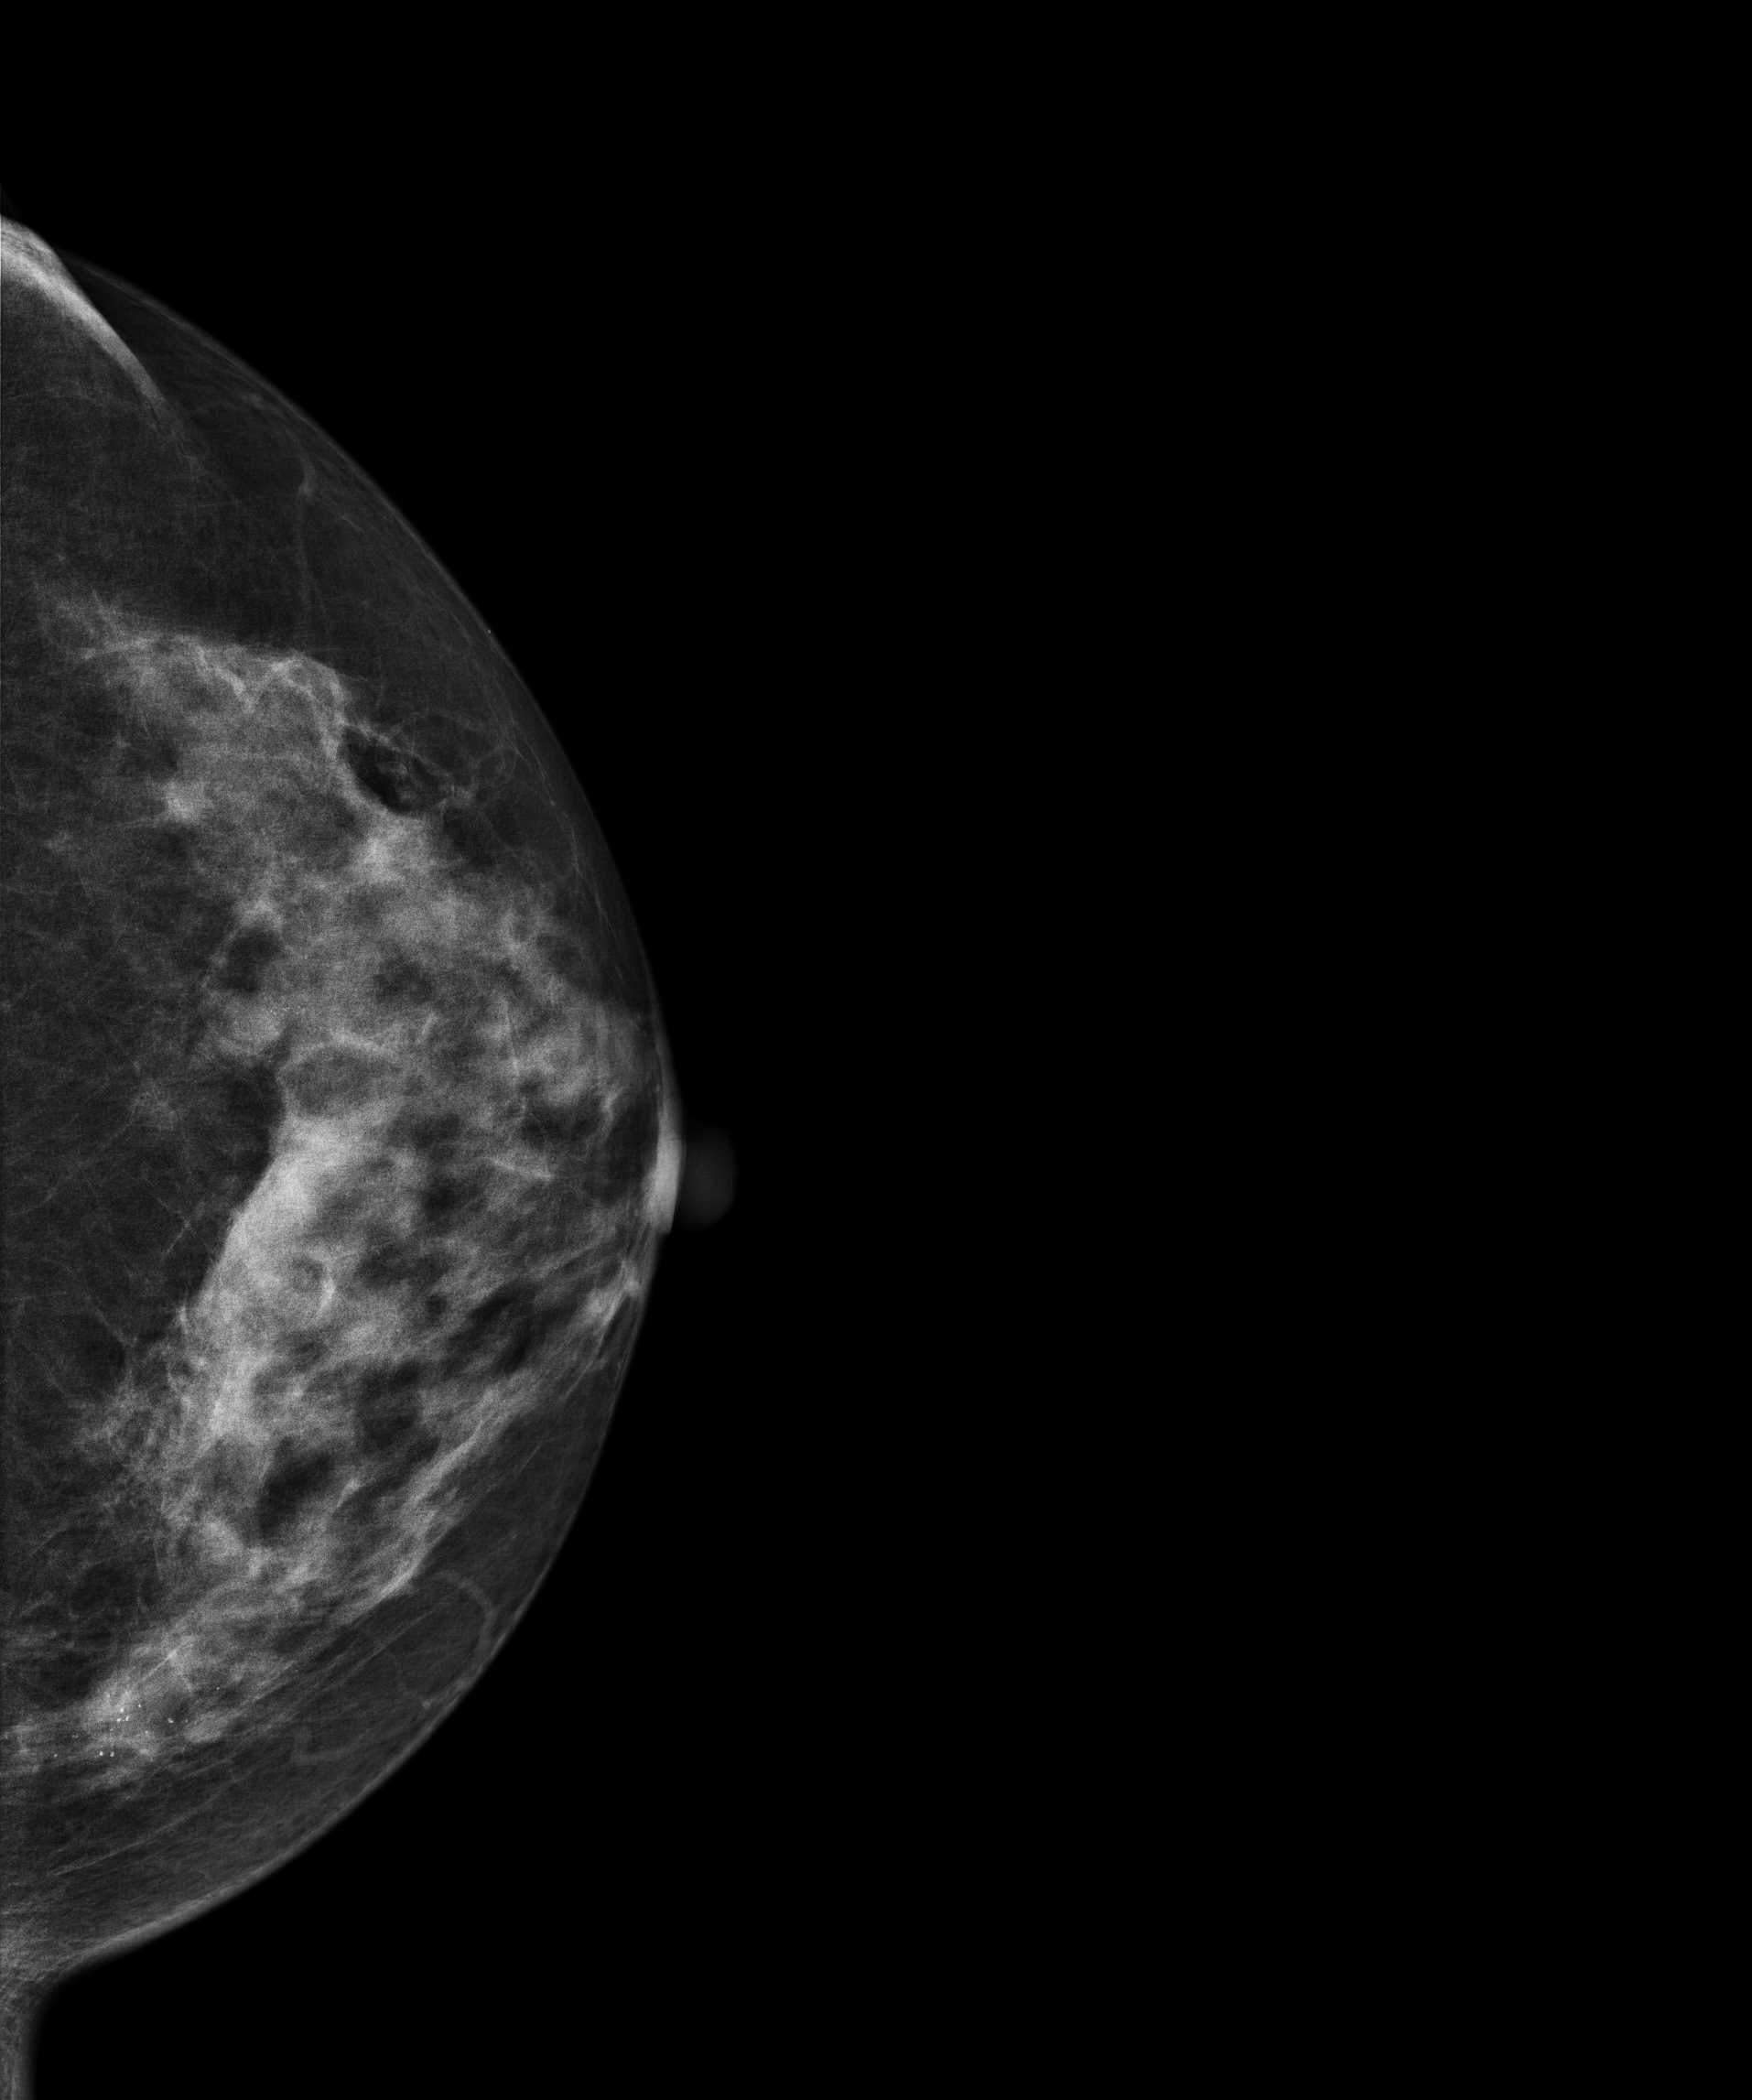
Mammogram — left cranio-caudal. Patient age 67.
This breast has a mass and calcifications, biopsy-proven malignant.